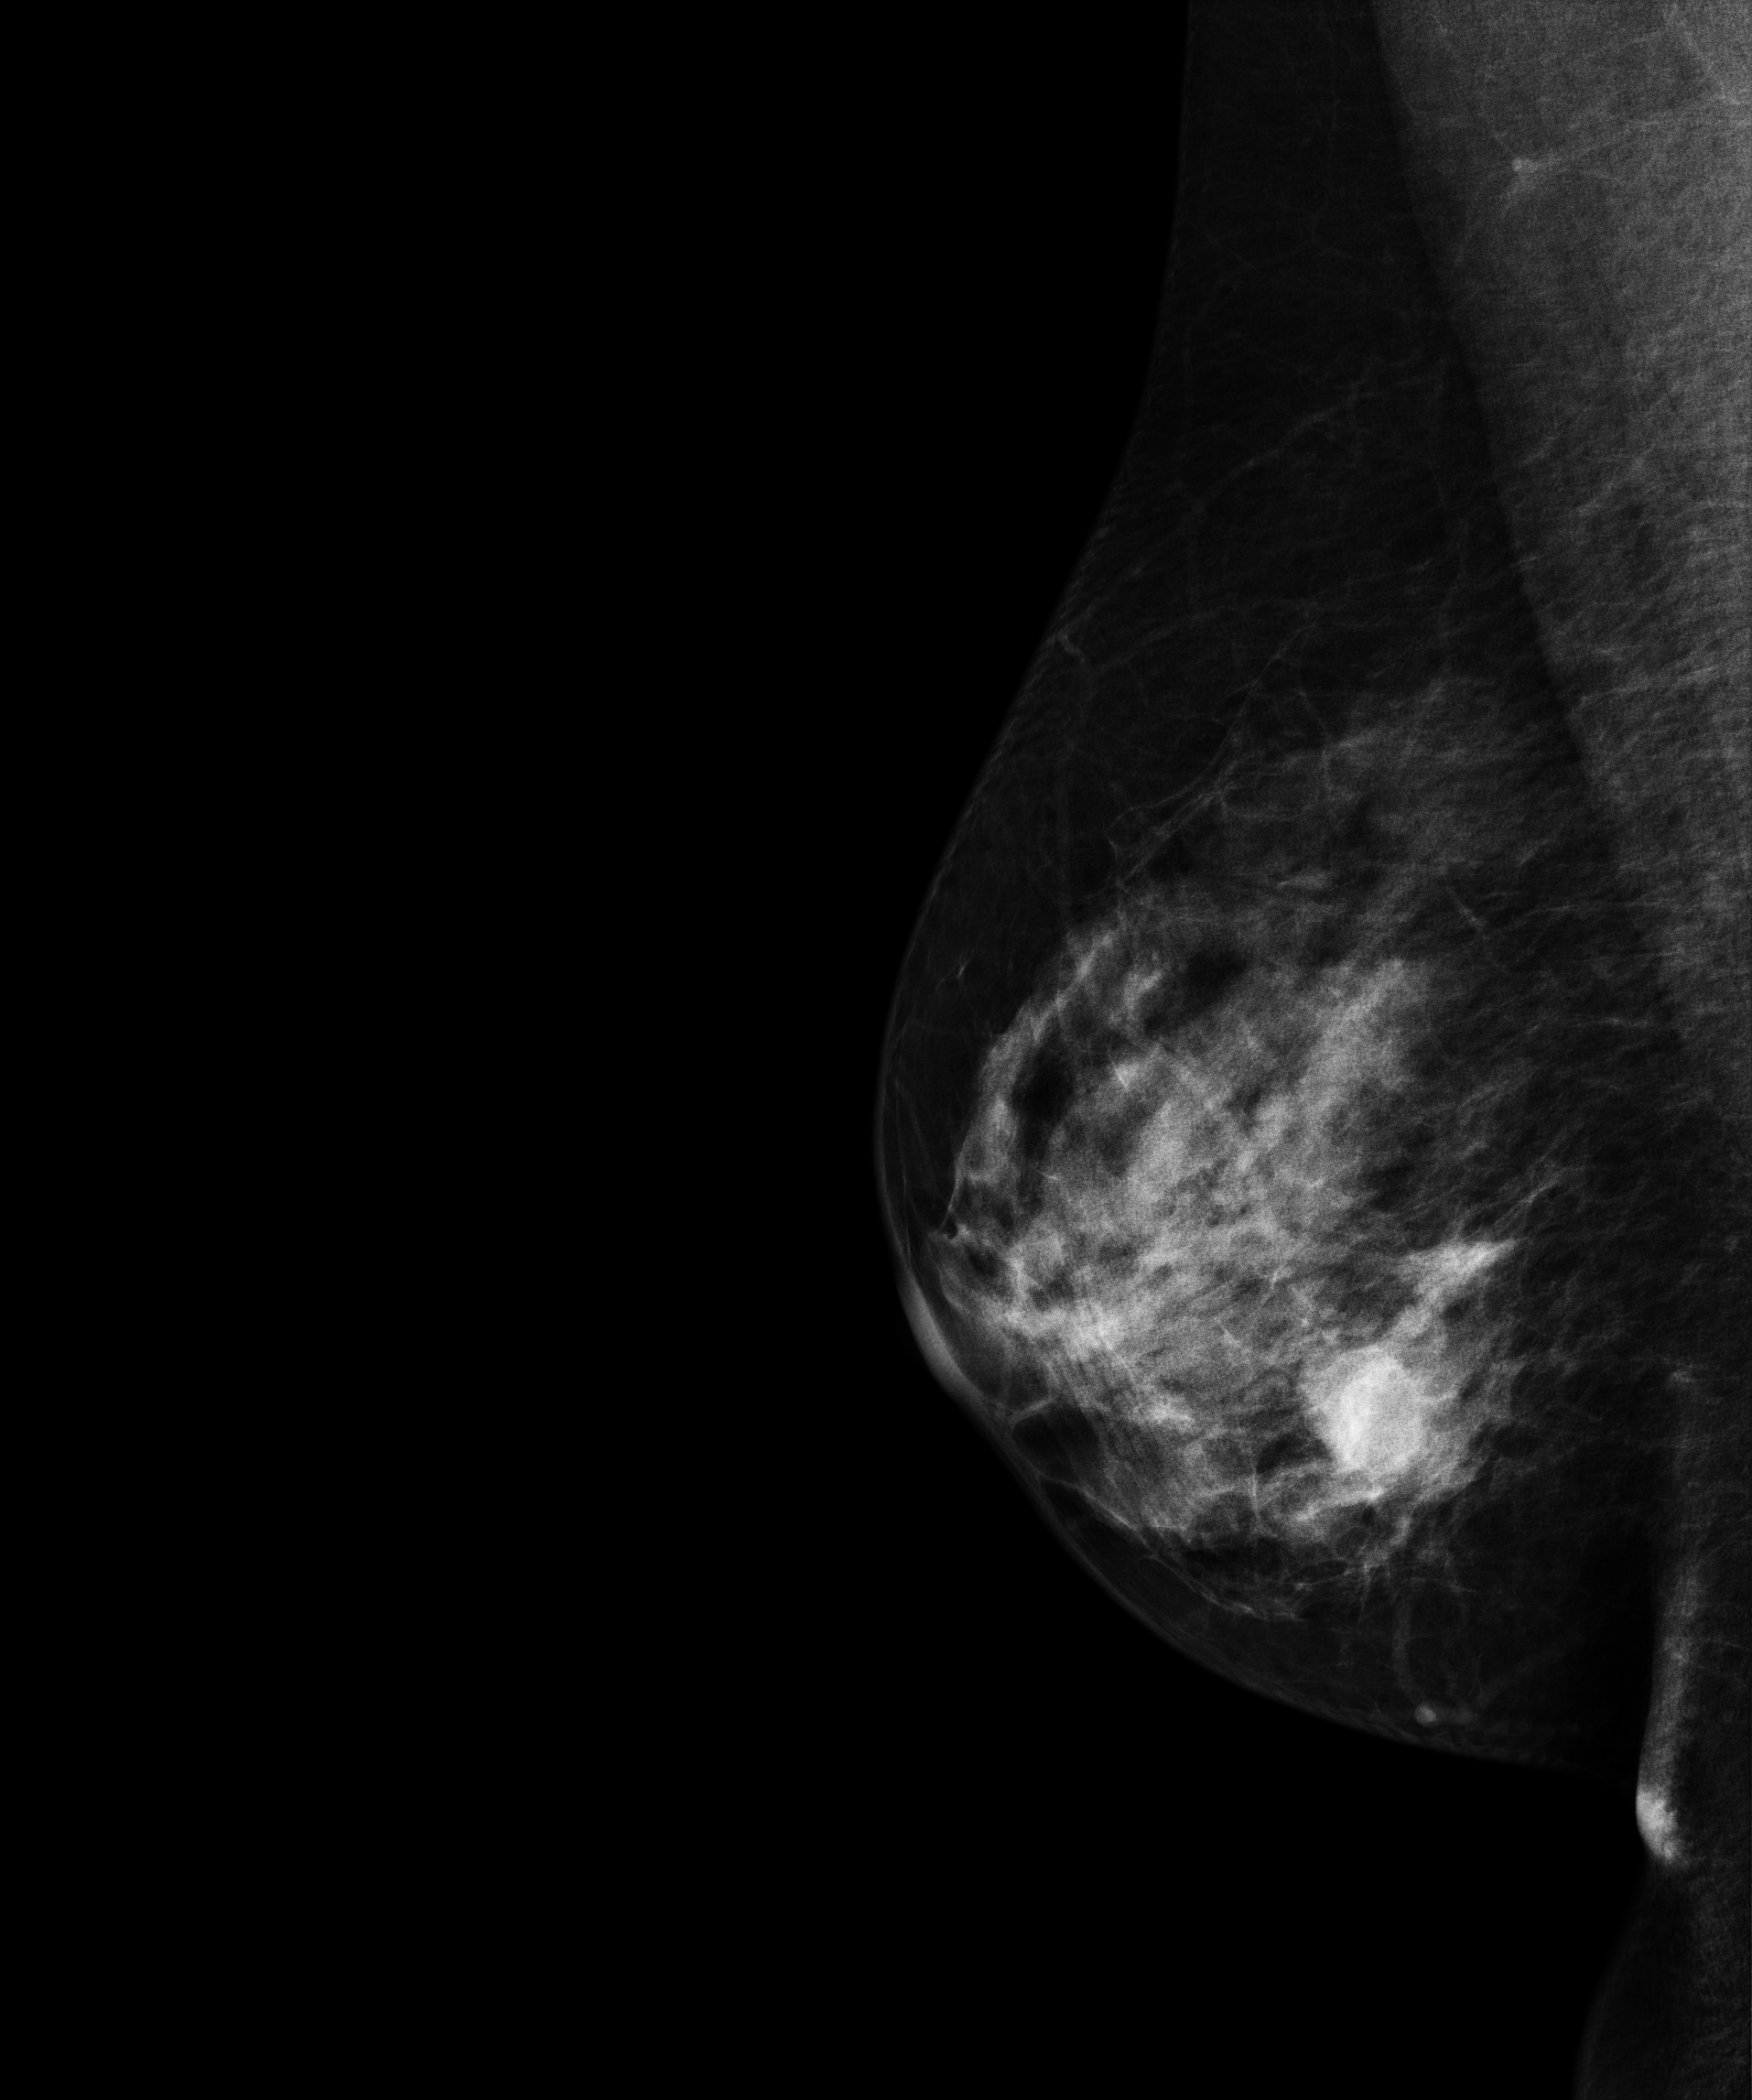
Mammogram — right medio-lateral oblique. 57 y/o patient.
This breast has a mass, histologically confirmed malignant. Molecular subtype: triple-negative.